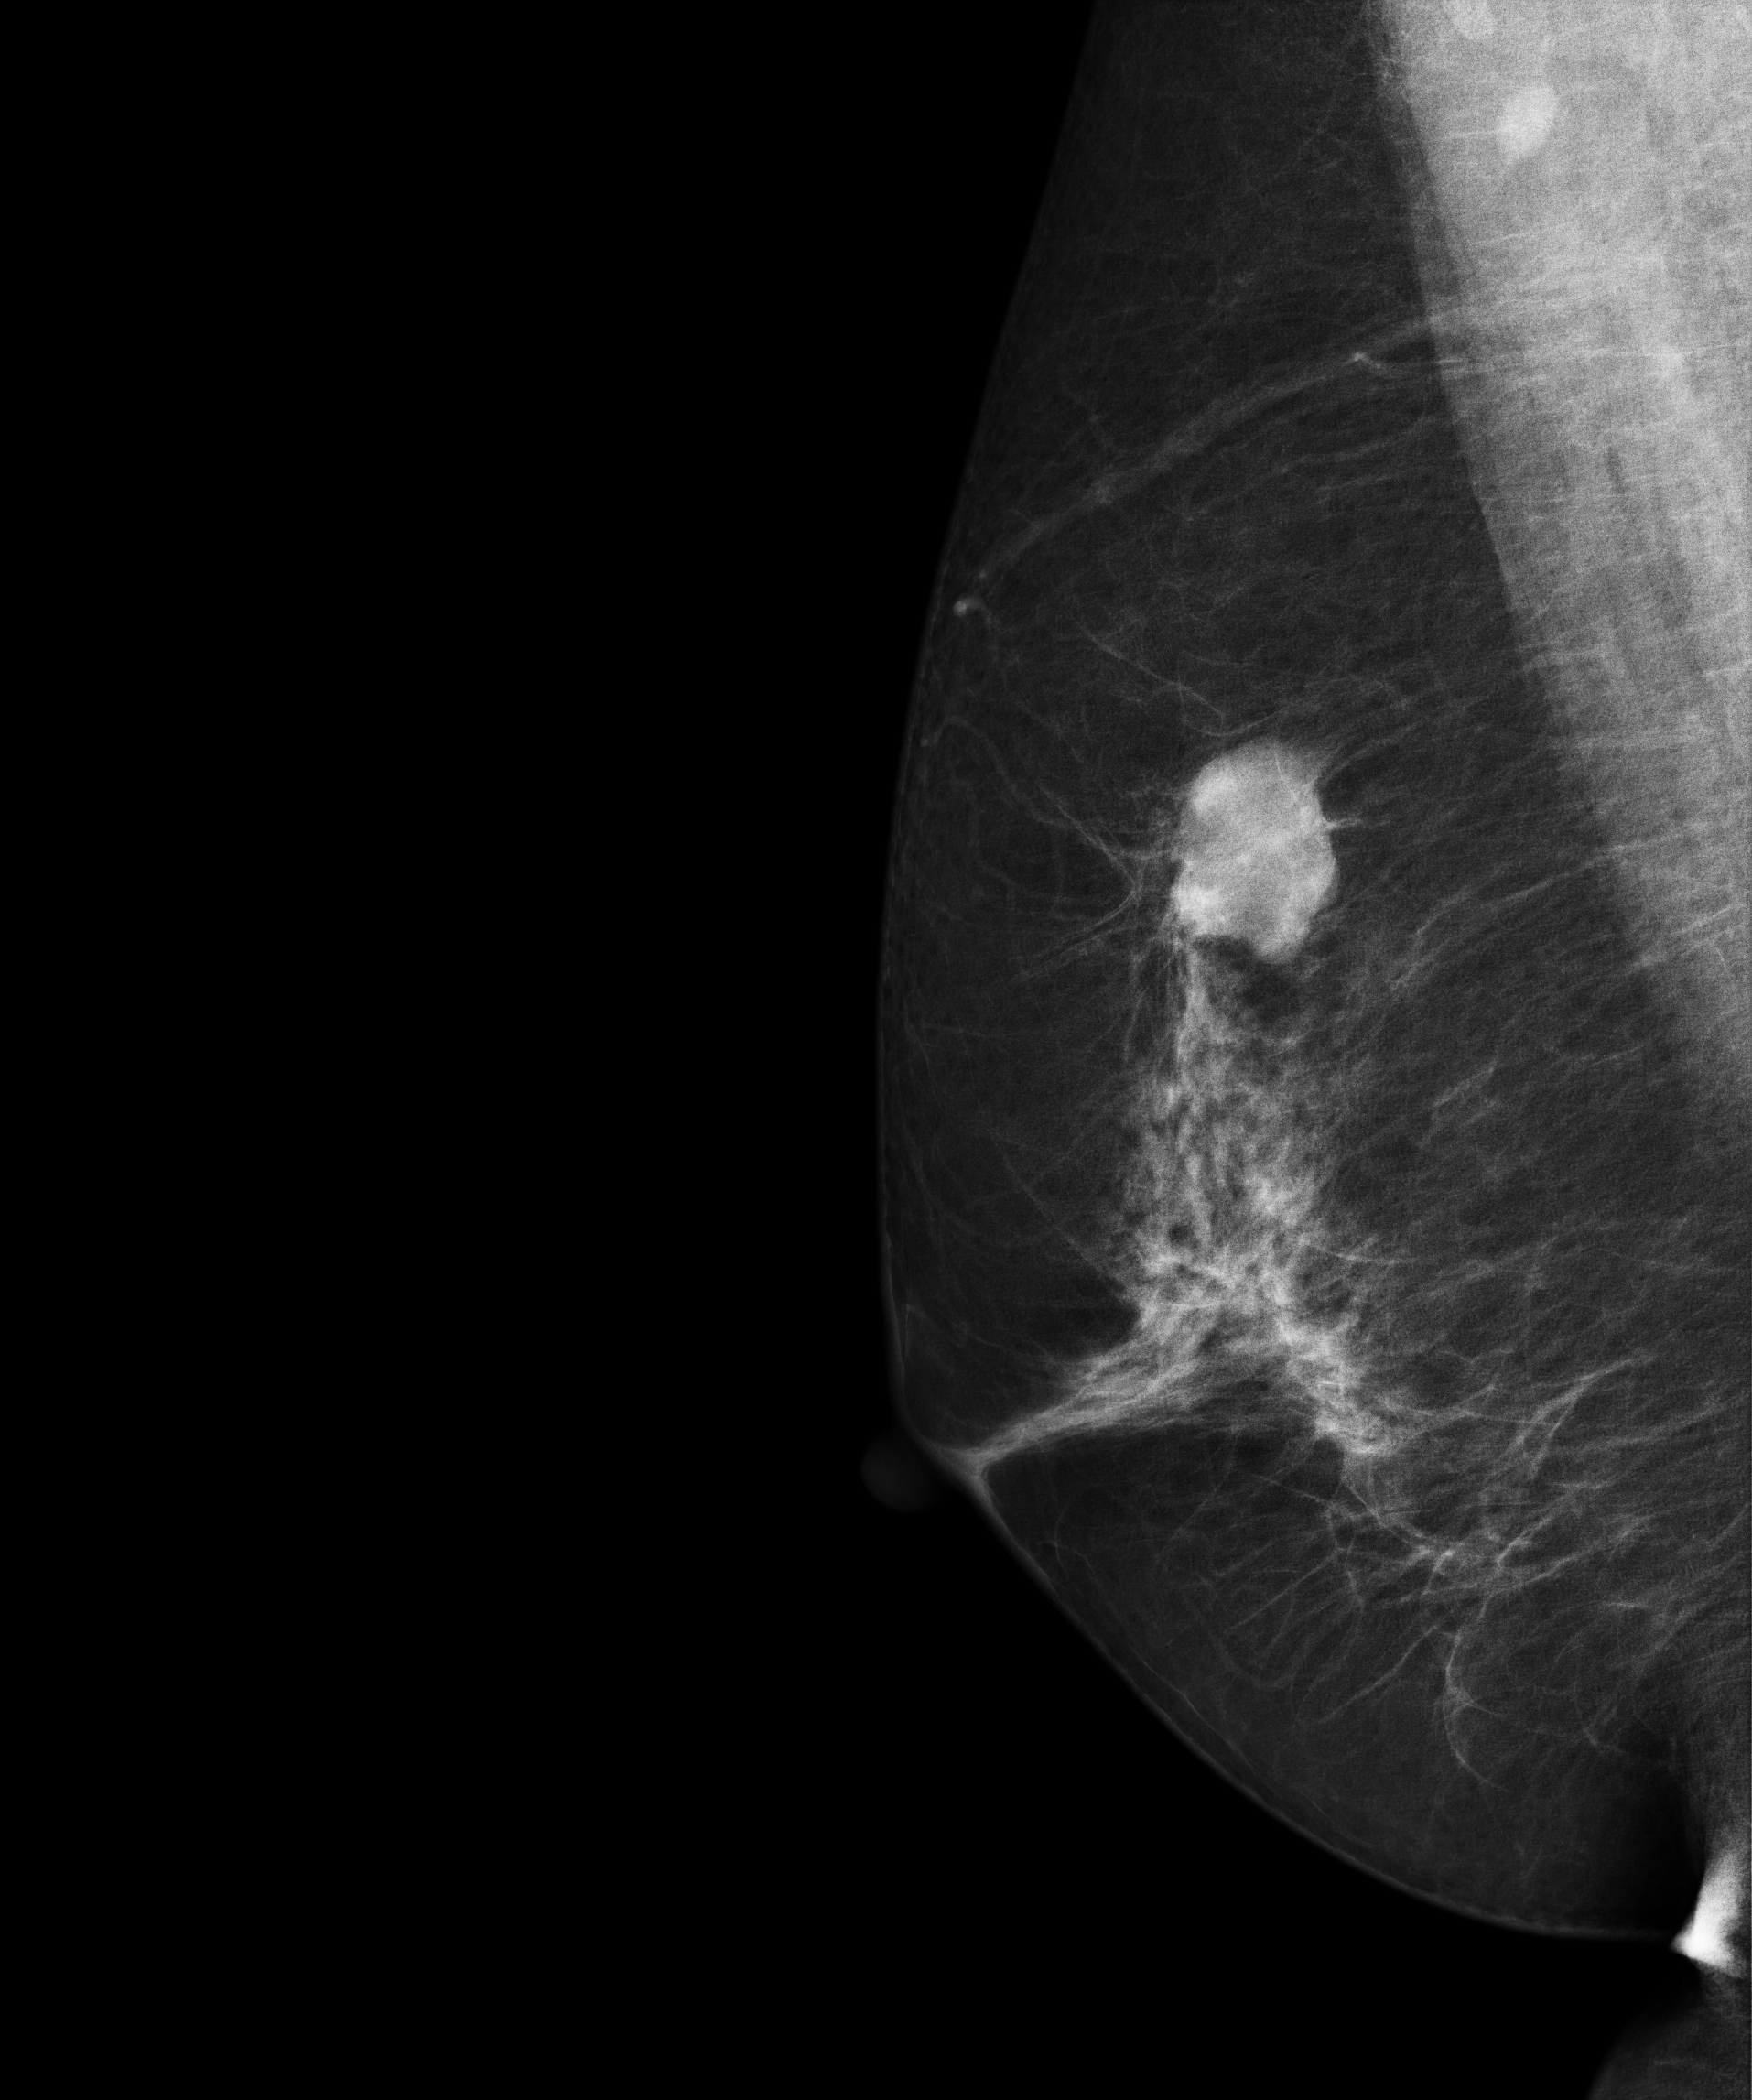
MLO mammogram of the right breast. 58-year-old patient.
This breast has a mass, biopsy-confirmed malignant.